Digital mammography. Right breast, medio-lateral oblique projection. Patient age 58.
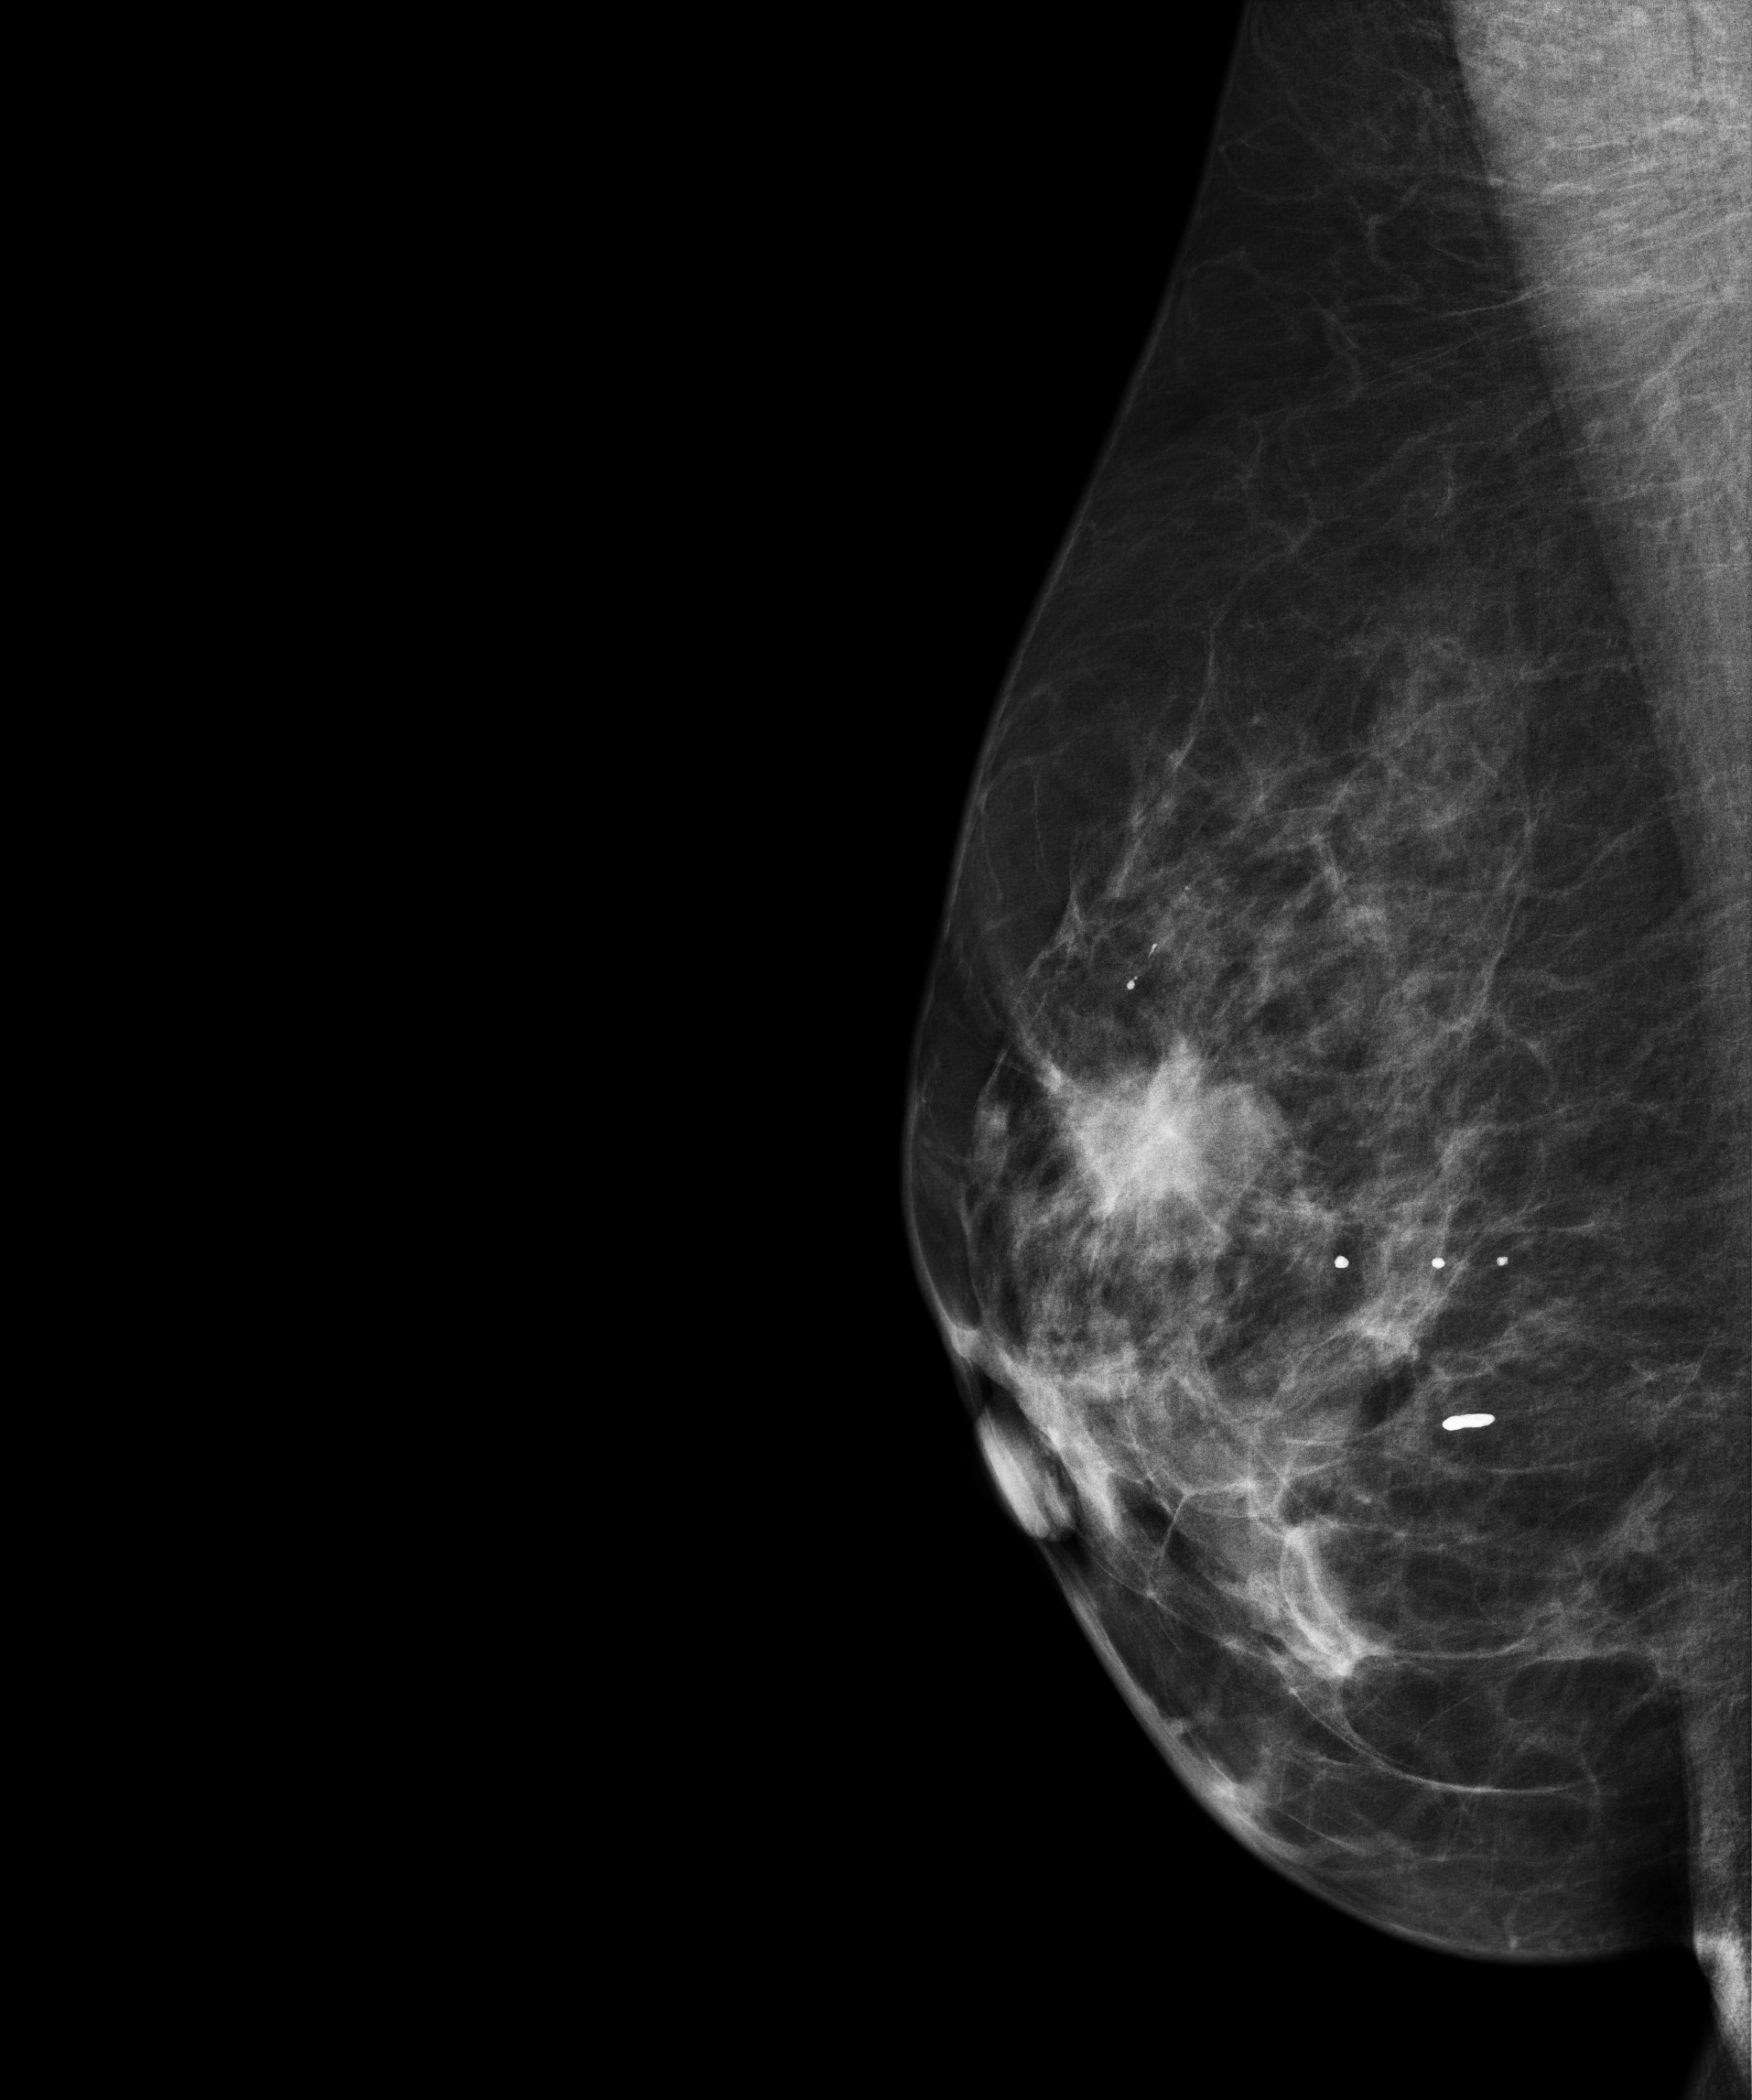
This breast has a mass, histologically confirmed malignant.